Digital mammography. Left breast, medio-lateral oblique projection. 53 y/o patient.
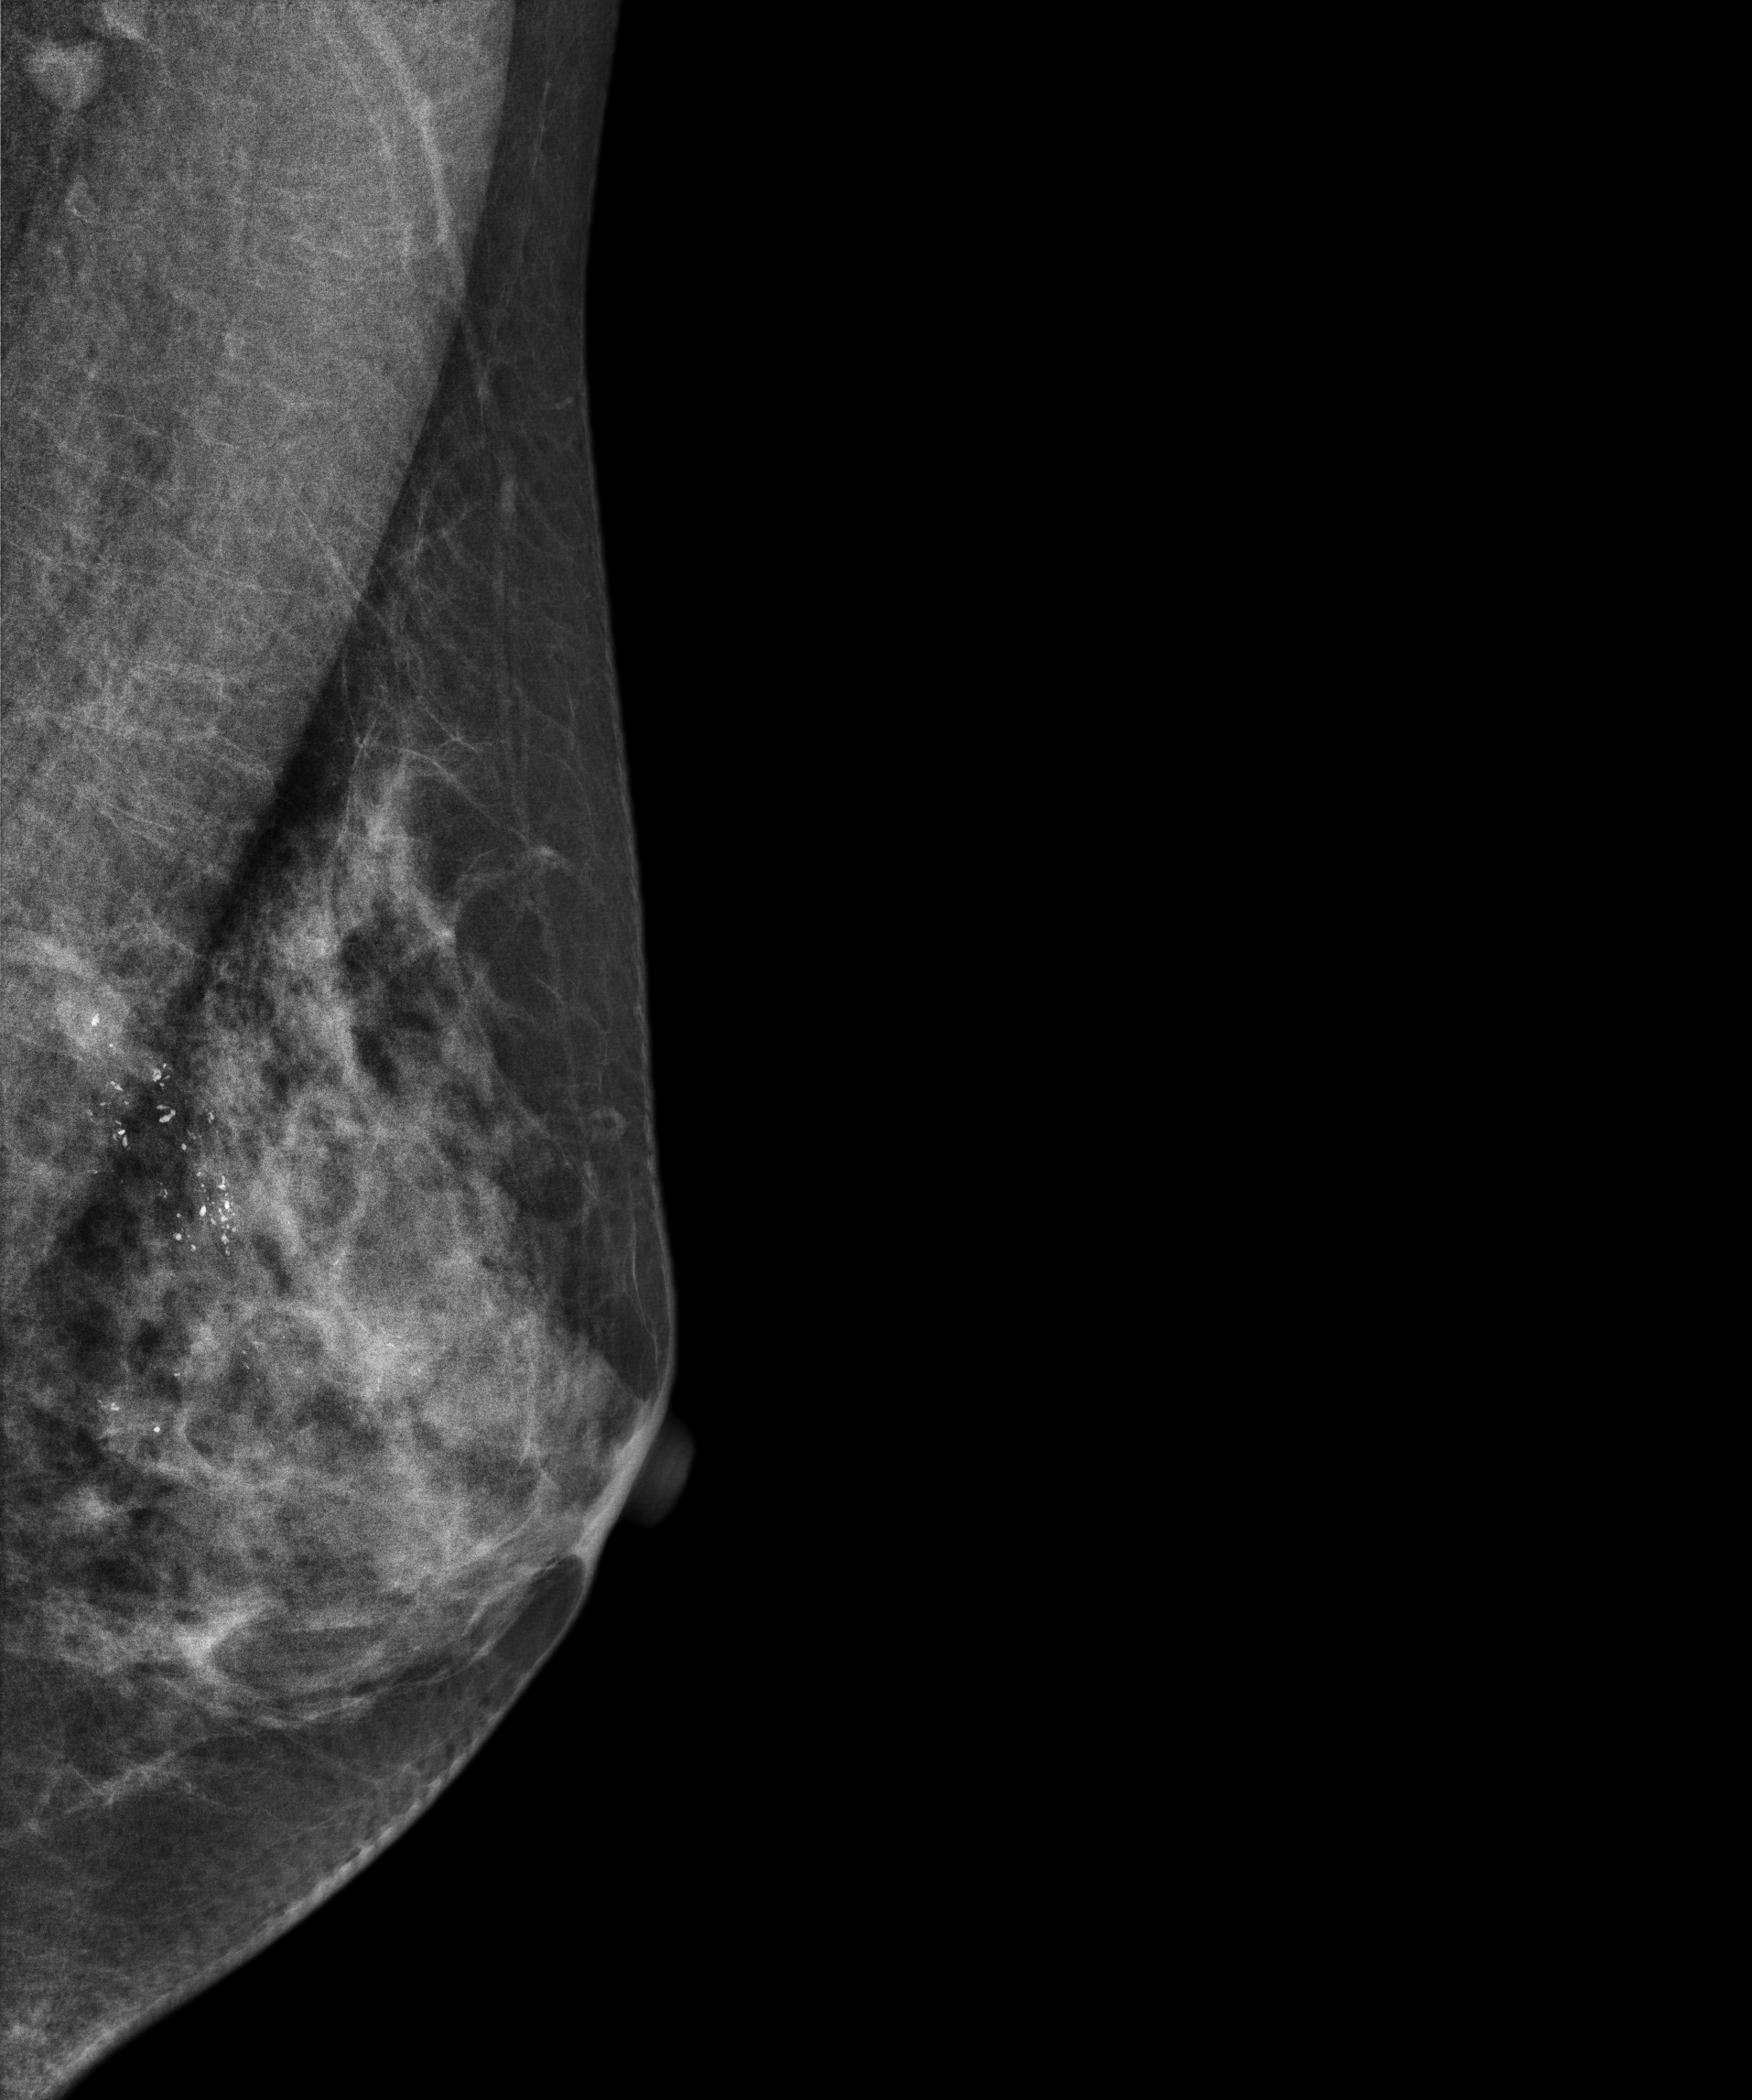
This breast has calcifications, biopsy-proven malignant.